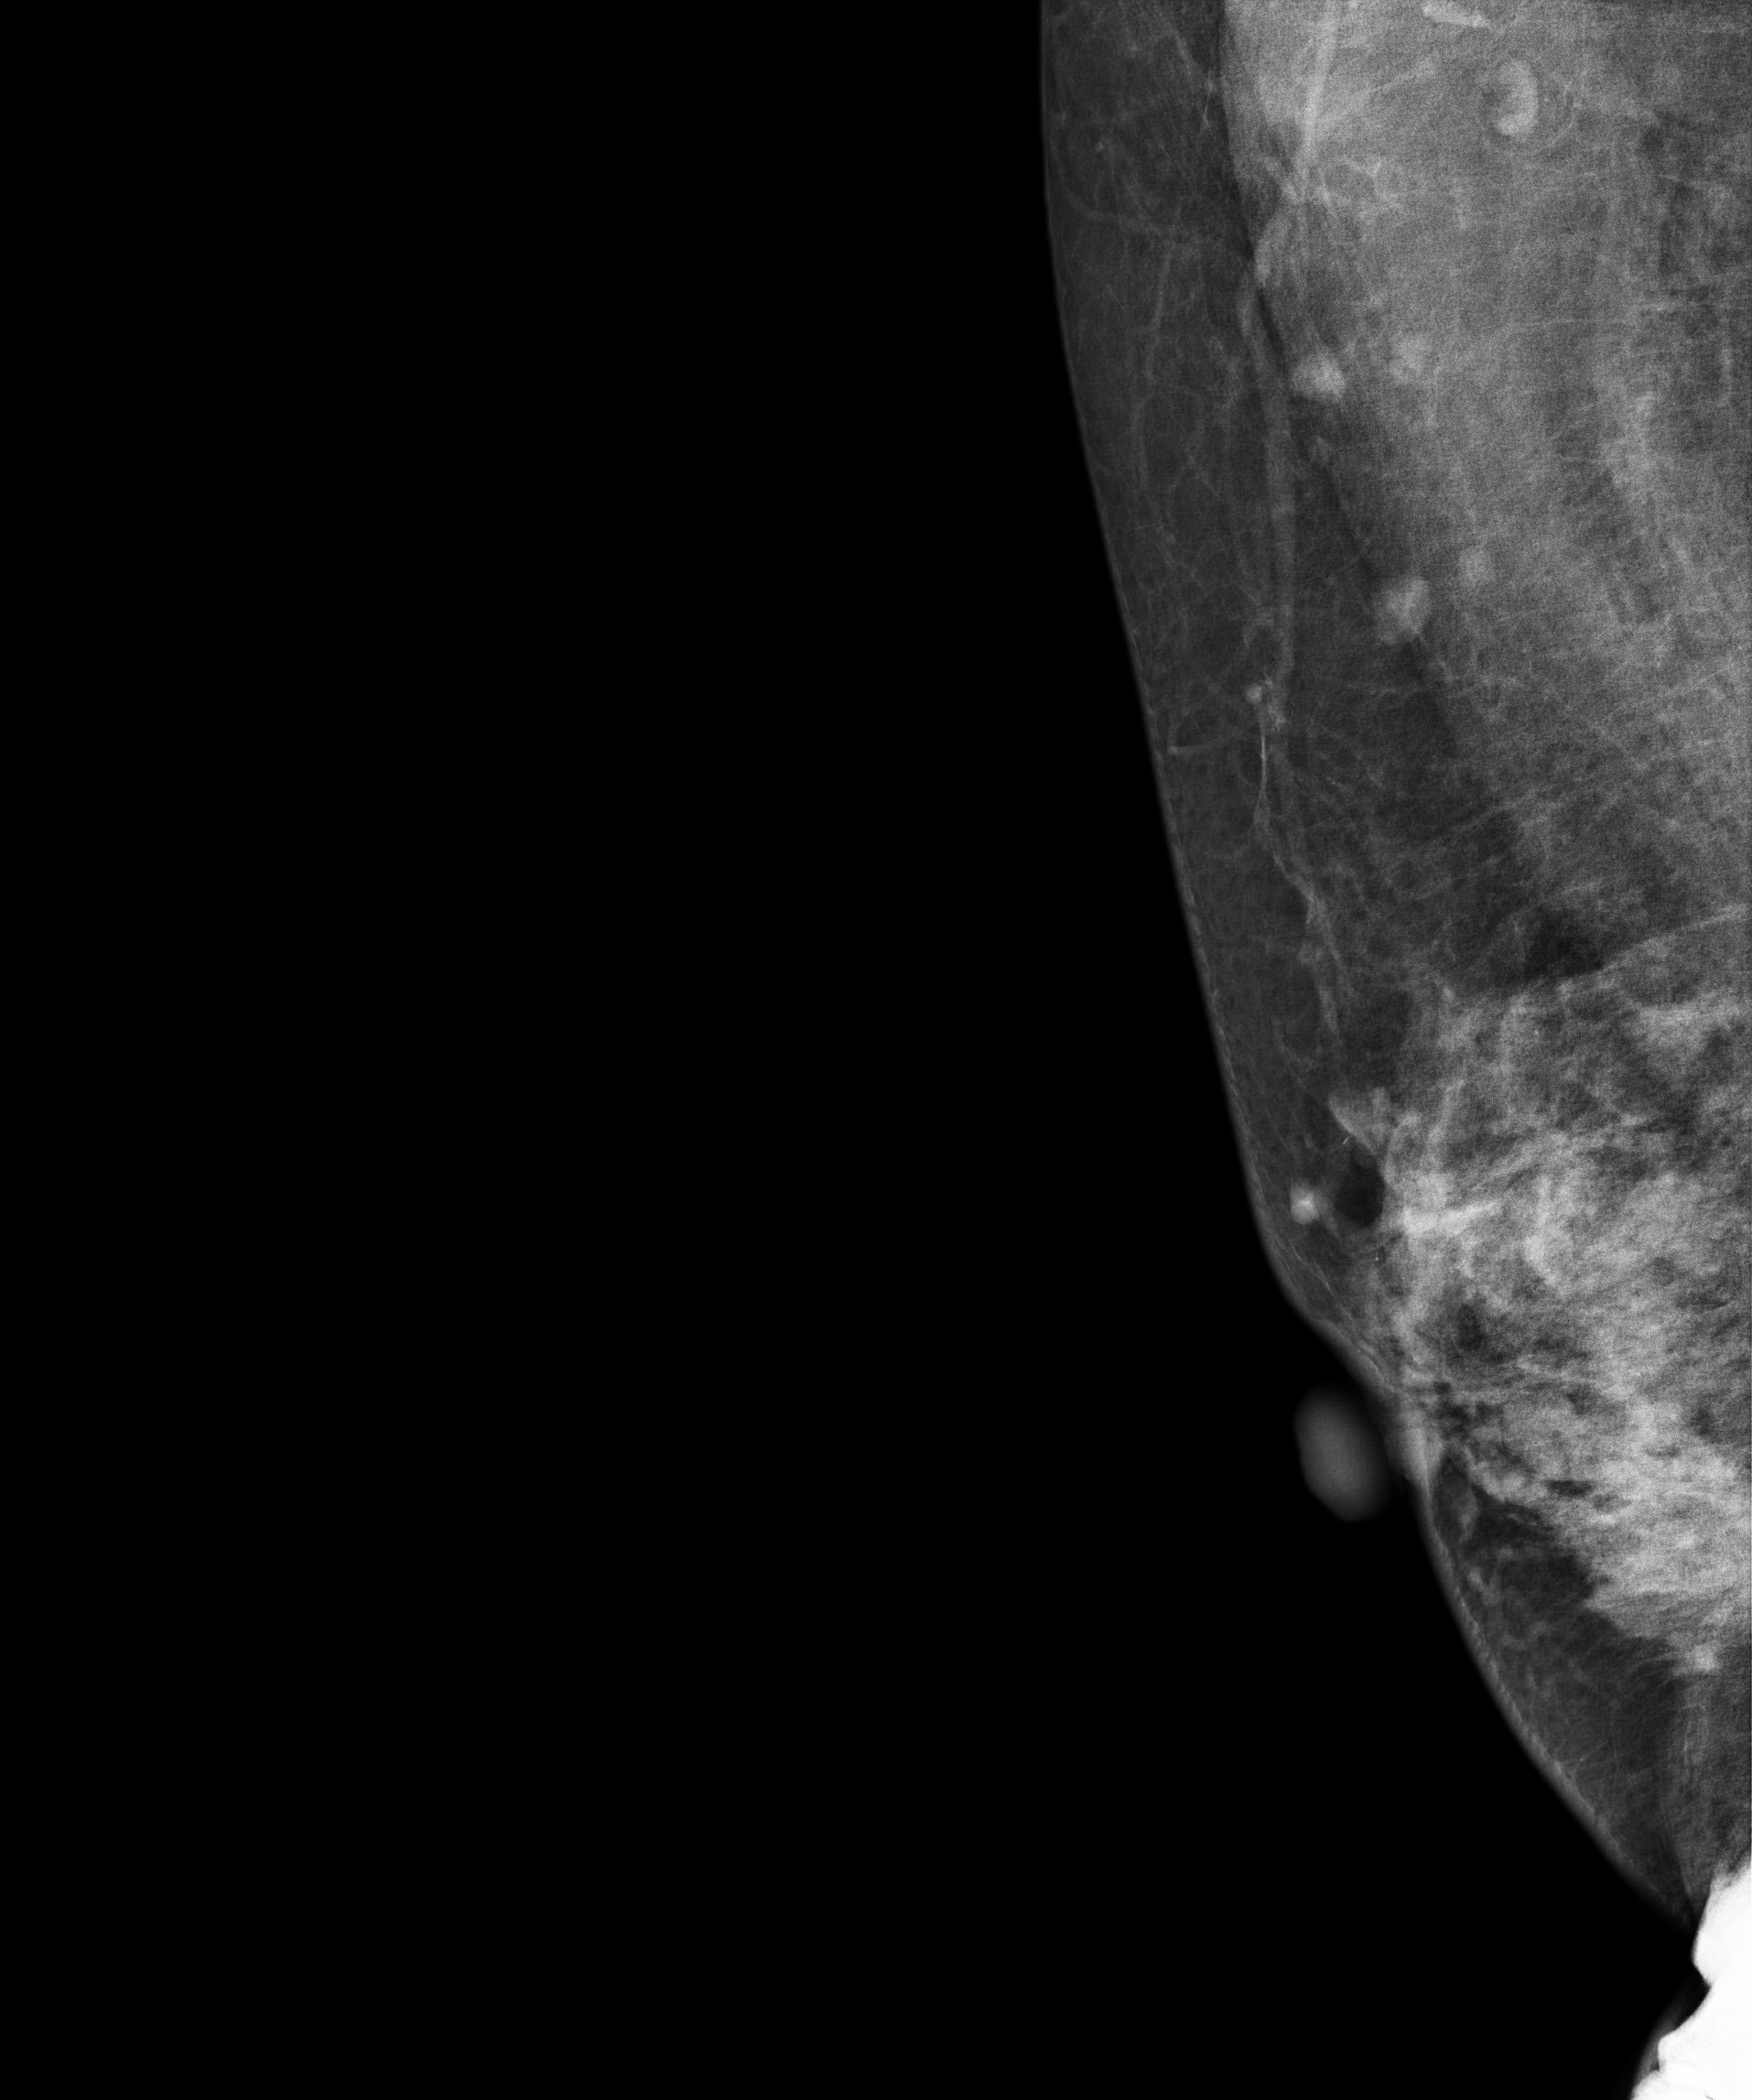
MLO mammogram of the right breast. Patient age 47.
Contralateral breast — no documented abnormality on this side.